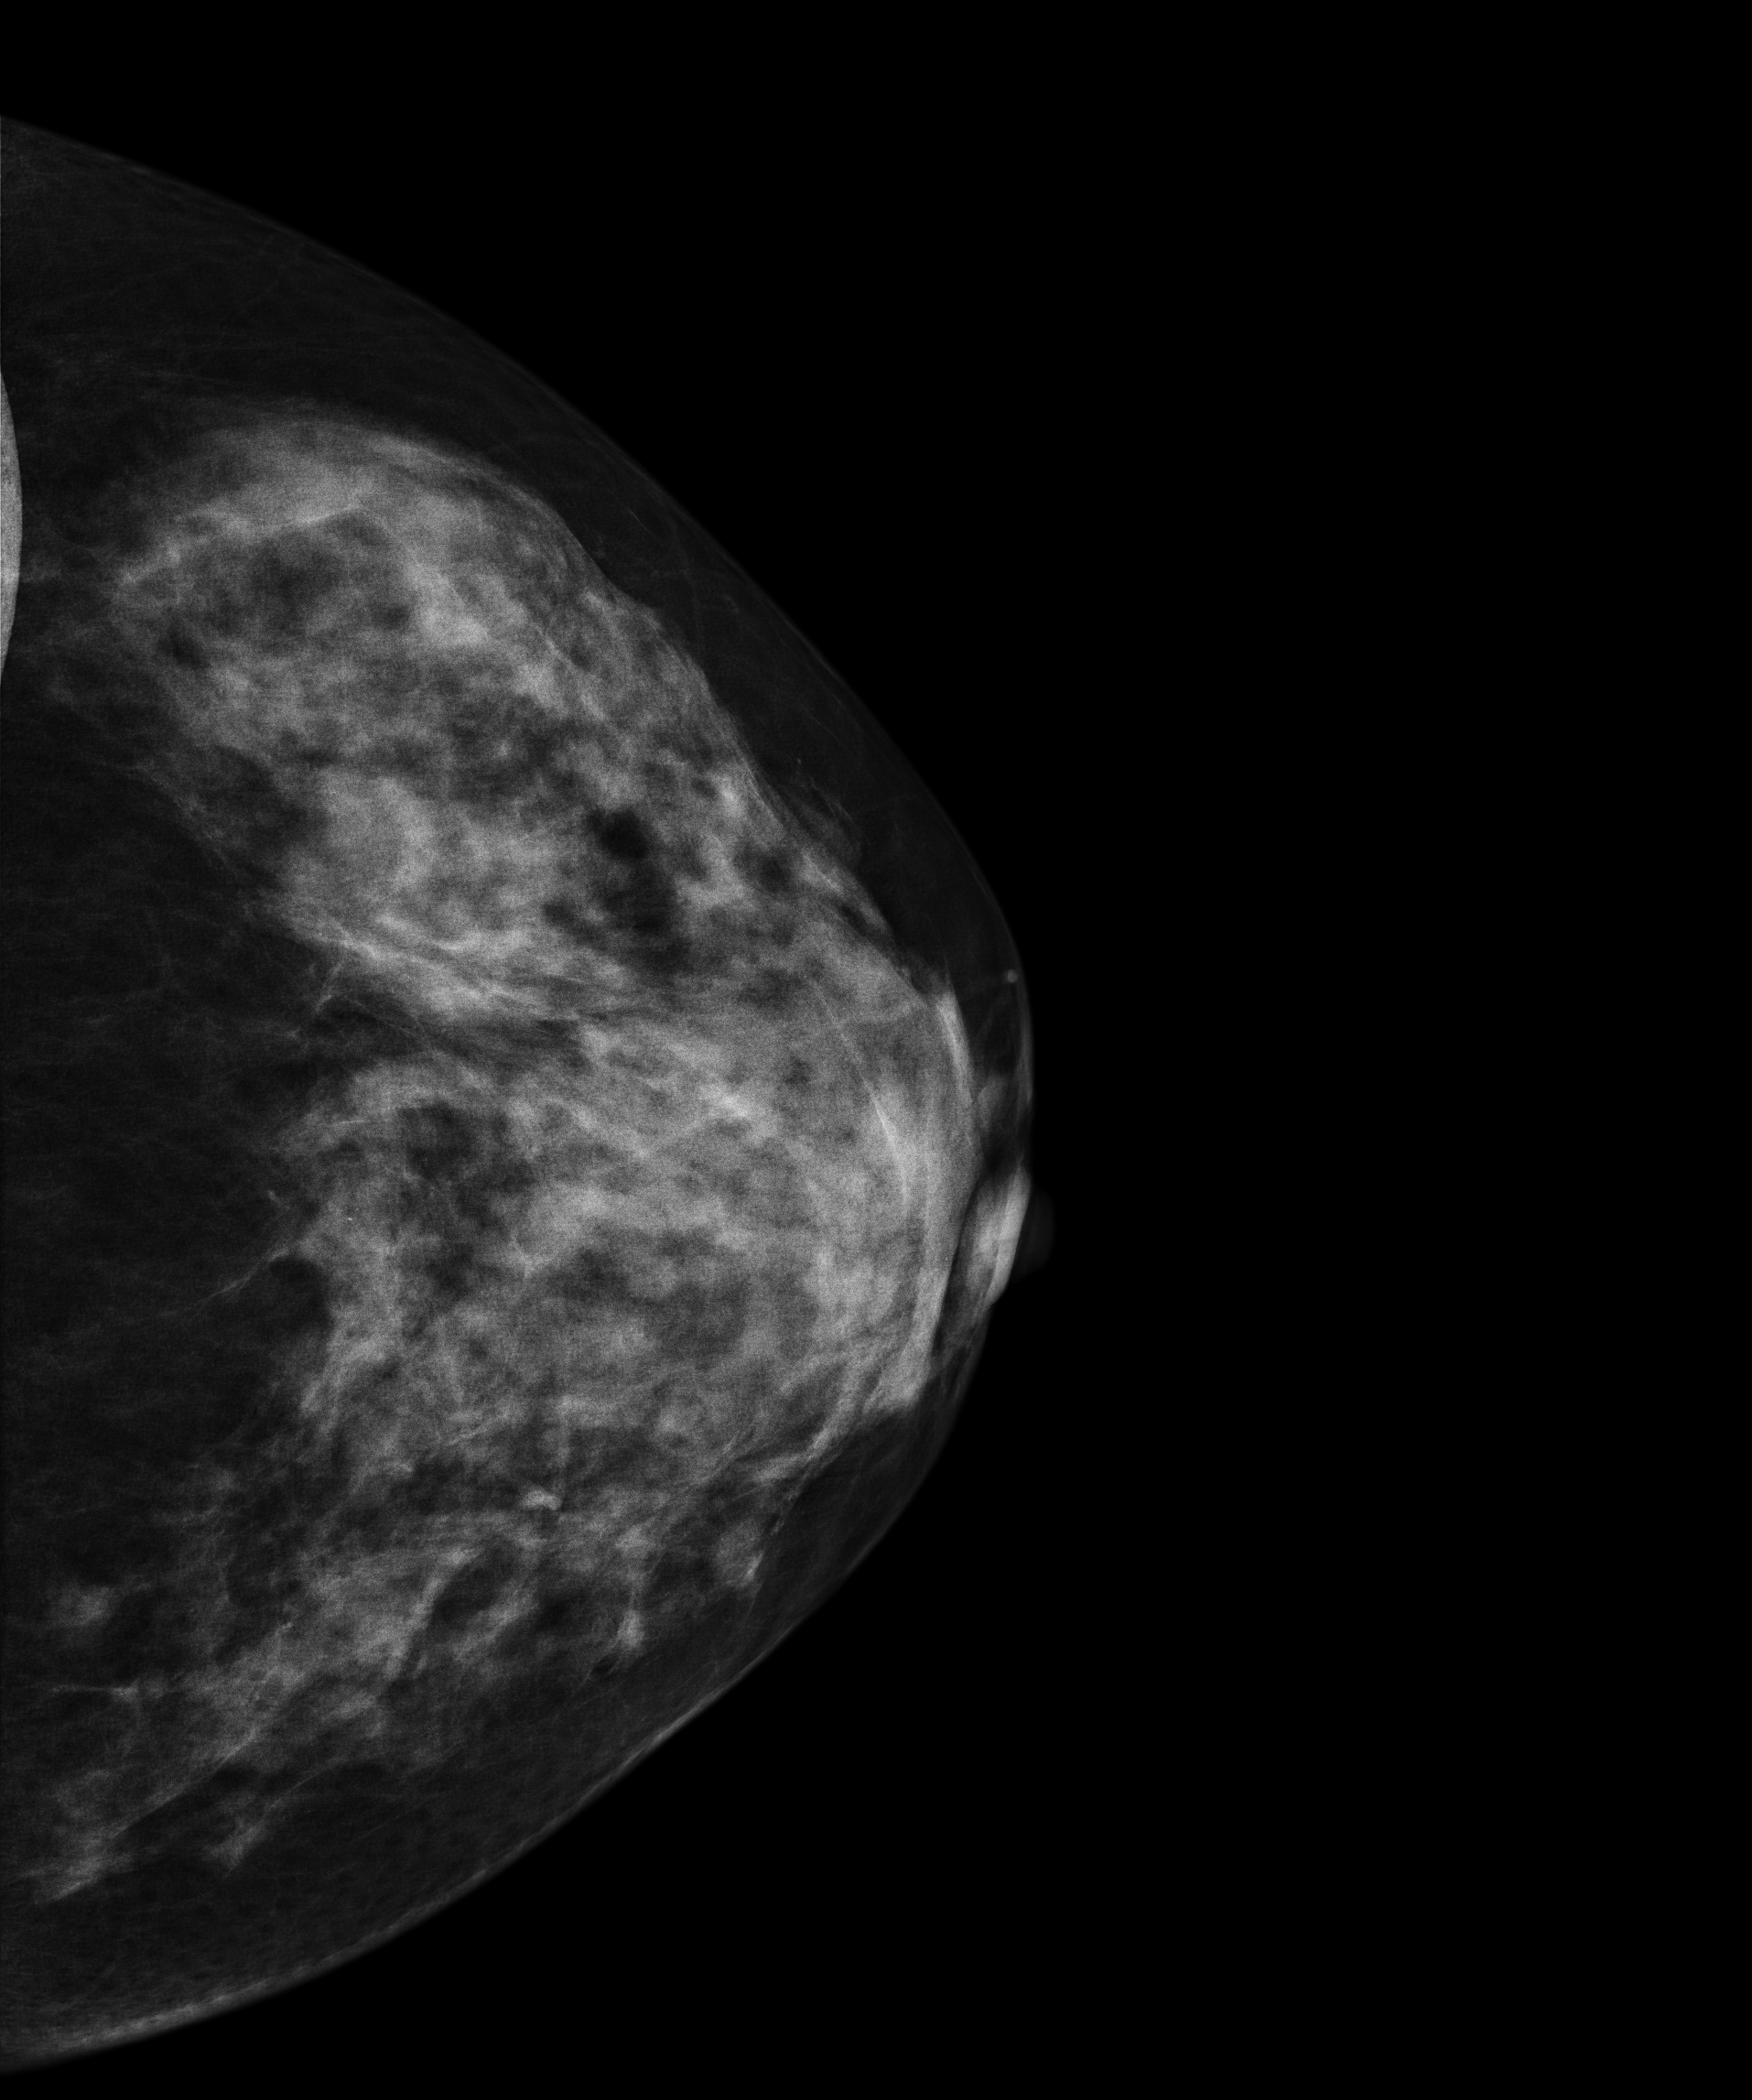
Digital mammography. Left breast, cranio-caudal projection. 42 y/o patient.
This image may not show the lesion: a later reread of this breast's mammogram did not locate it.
This breast has a mass, histologically confirmed benign.